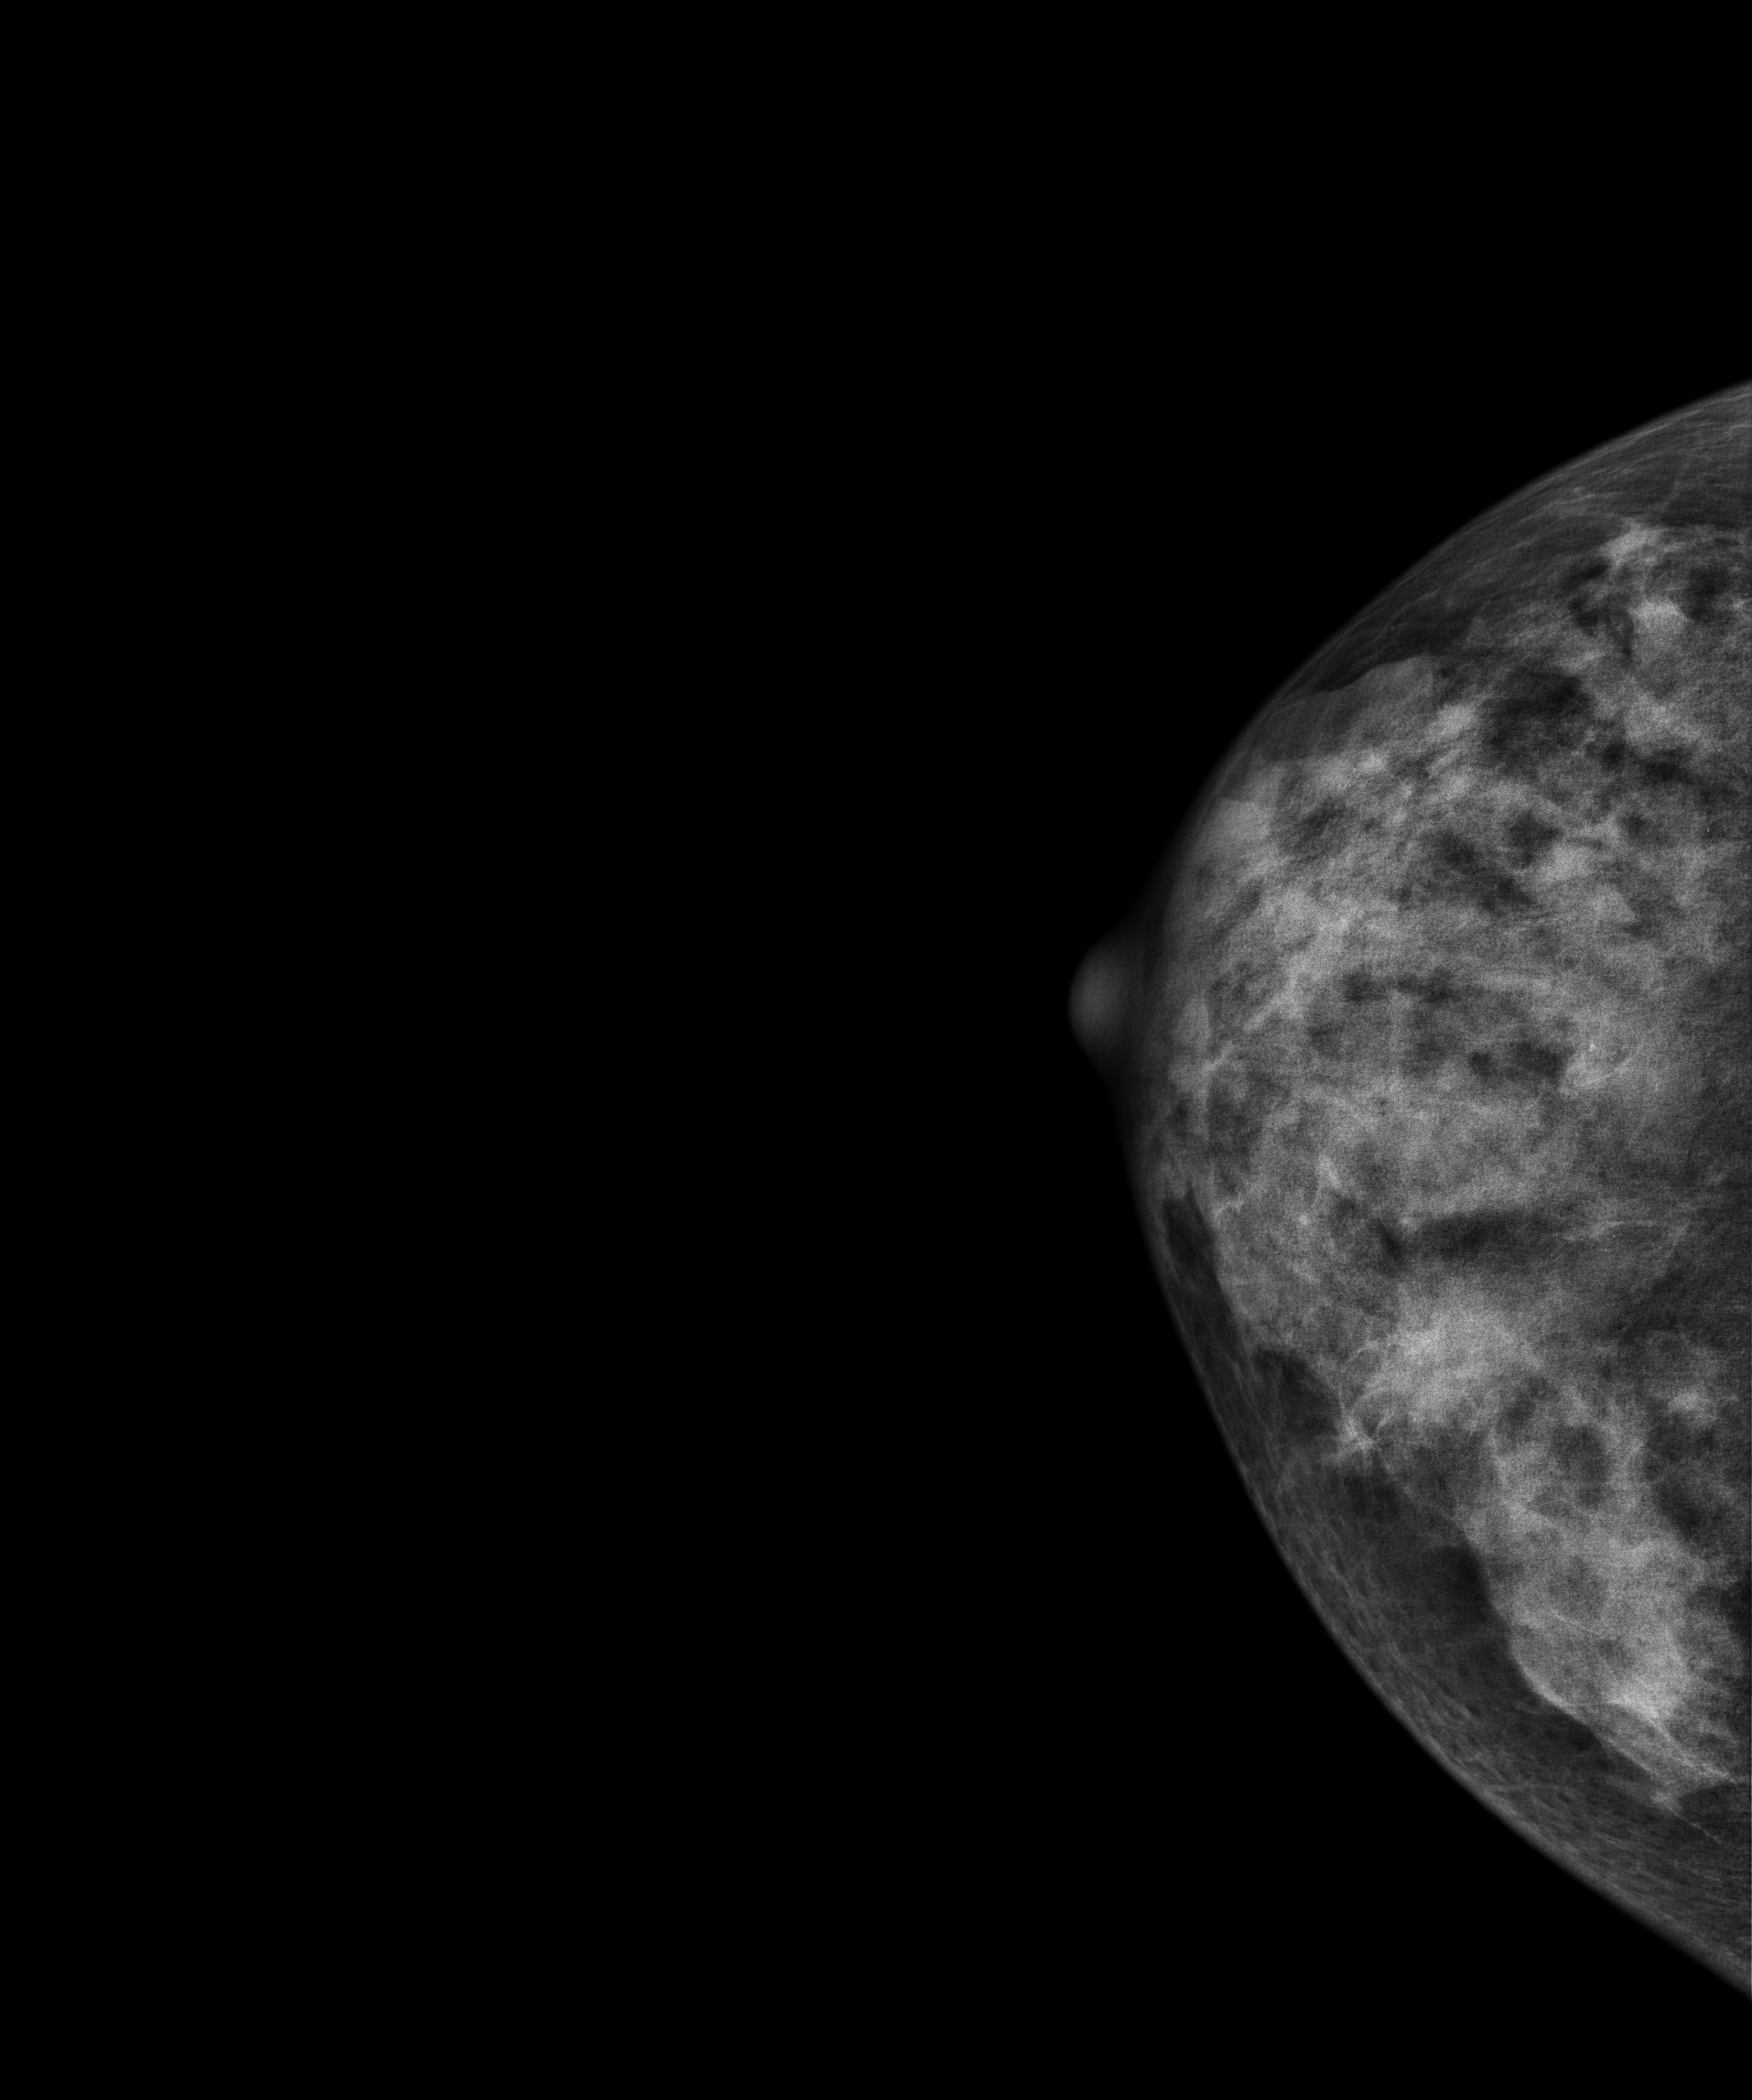
Right-breast mammogram, CC. Patient age 41.
This breast has a mass, biopsy-proven malignant.